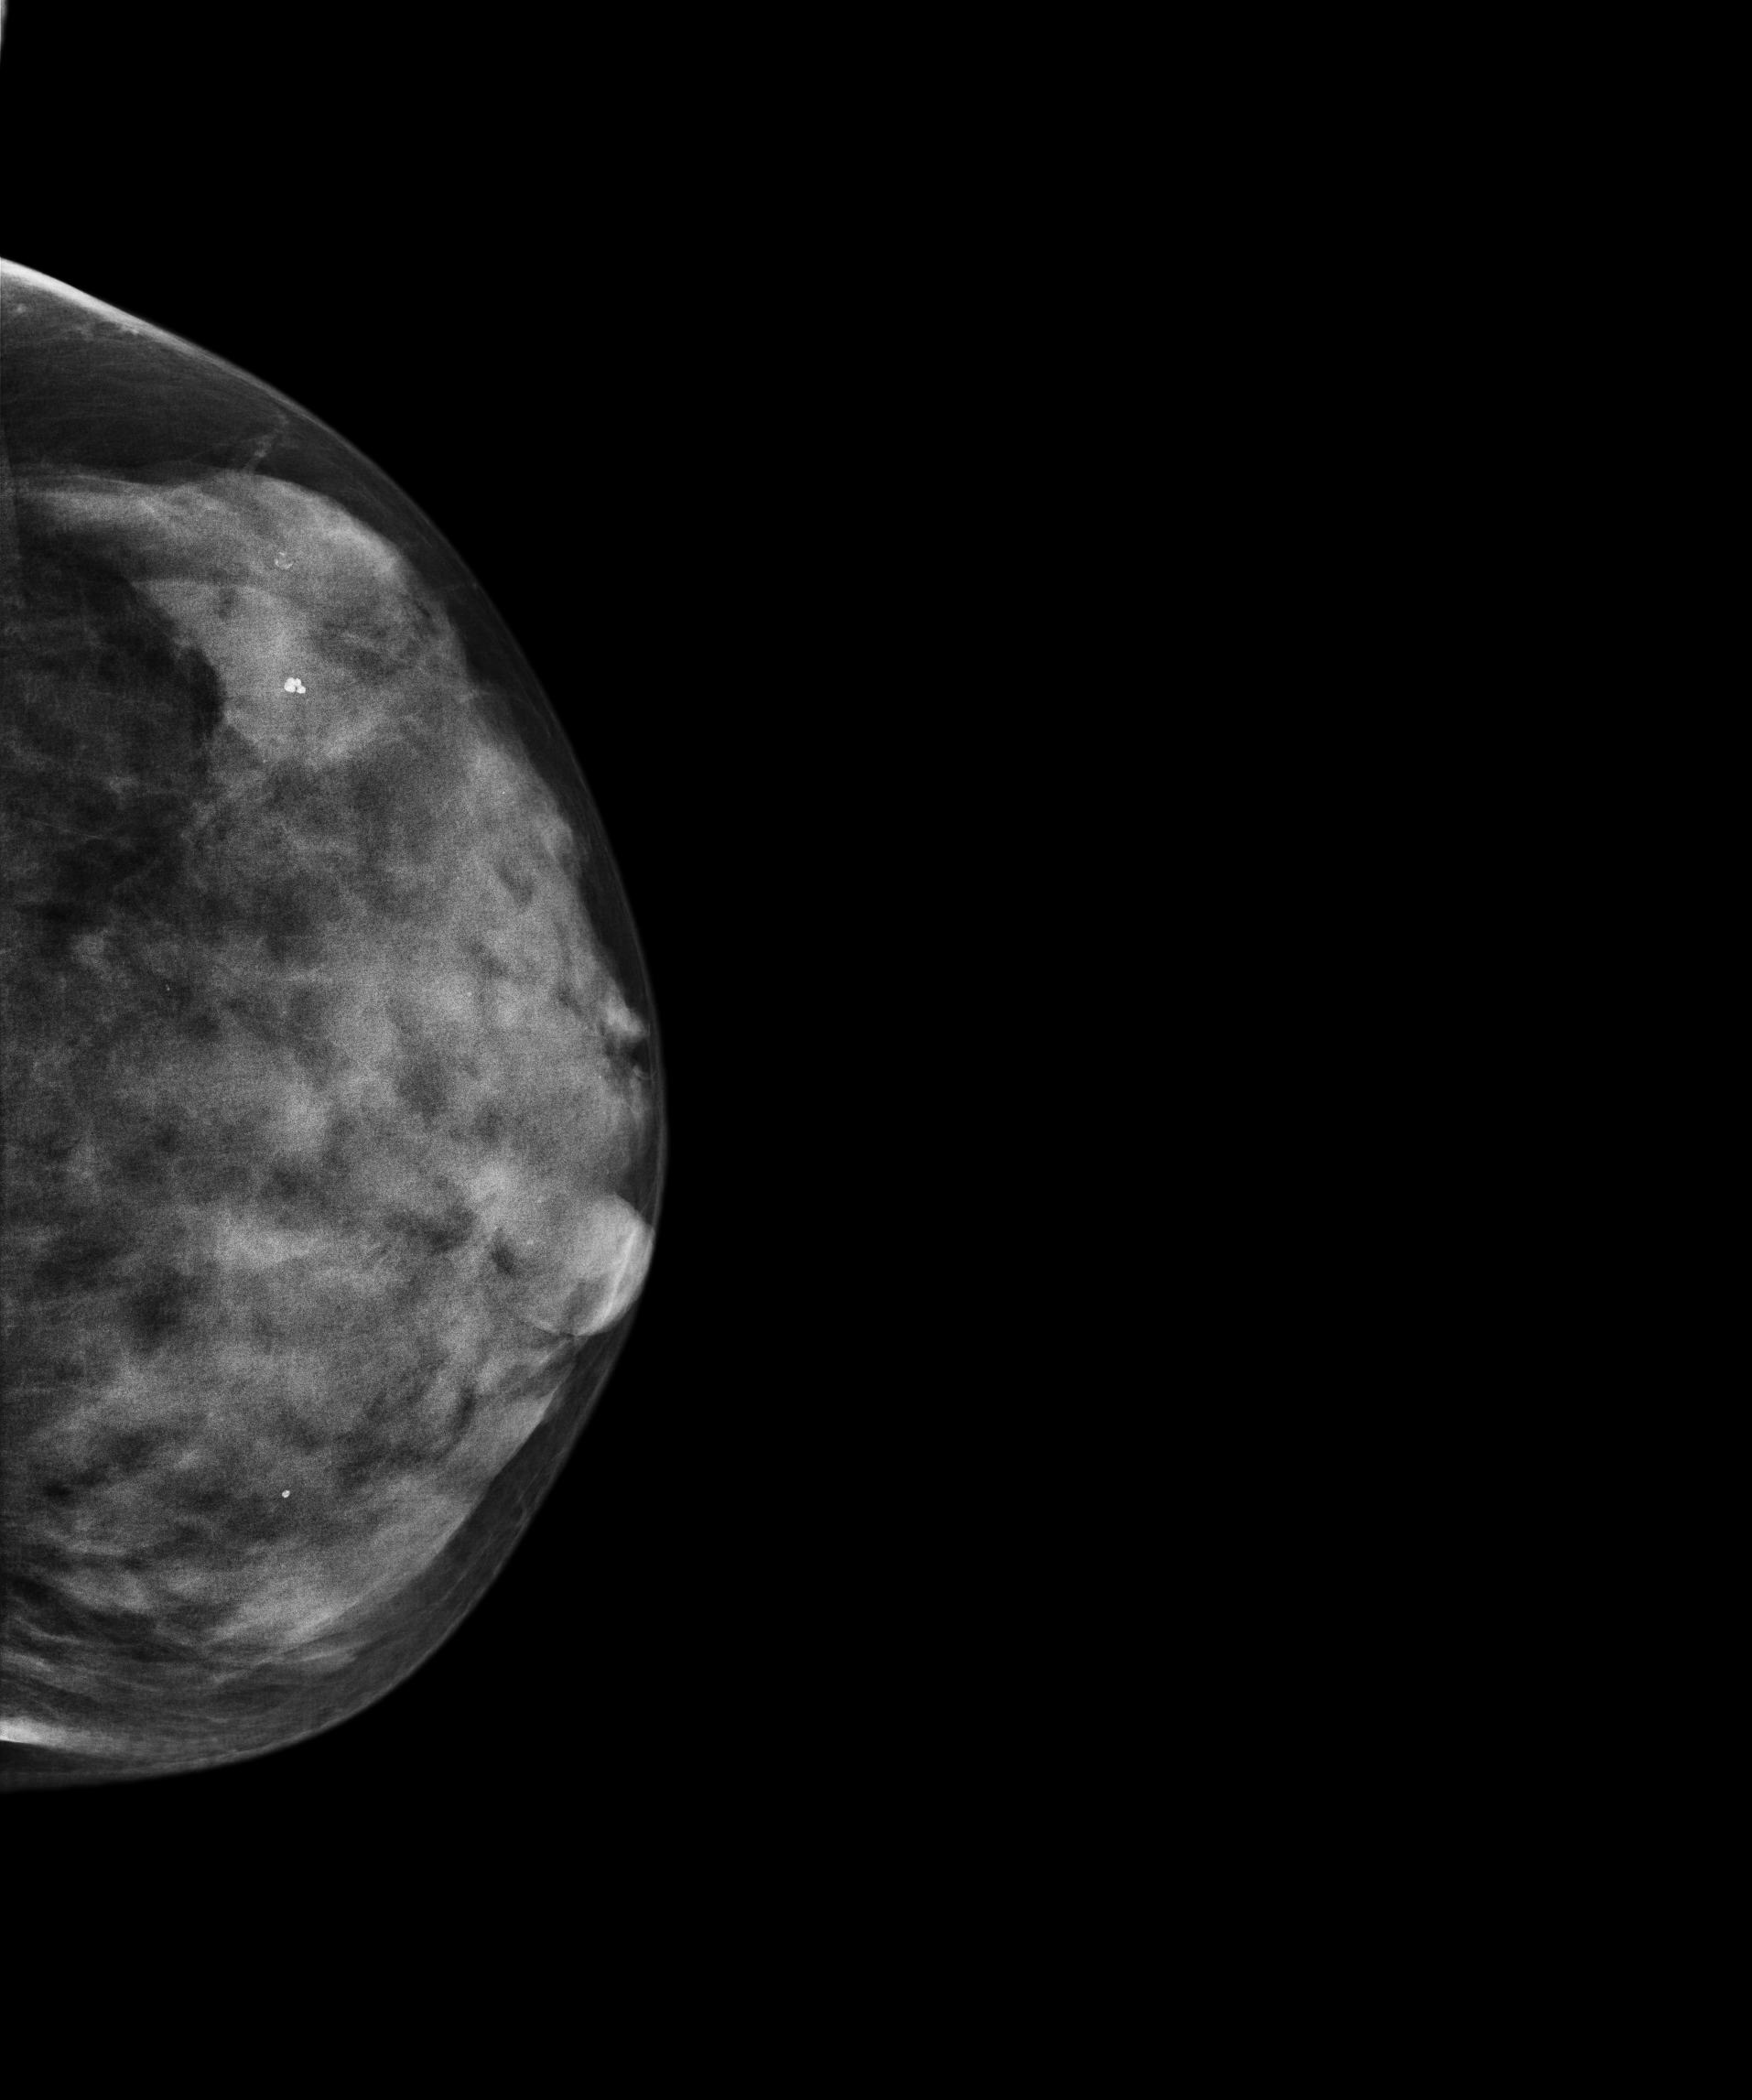
Digital mammography. Left breast, cranio-caudal projection. Patient age 38.
This breast has a mass and calcifications, histologically confirmed malignant.